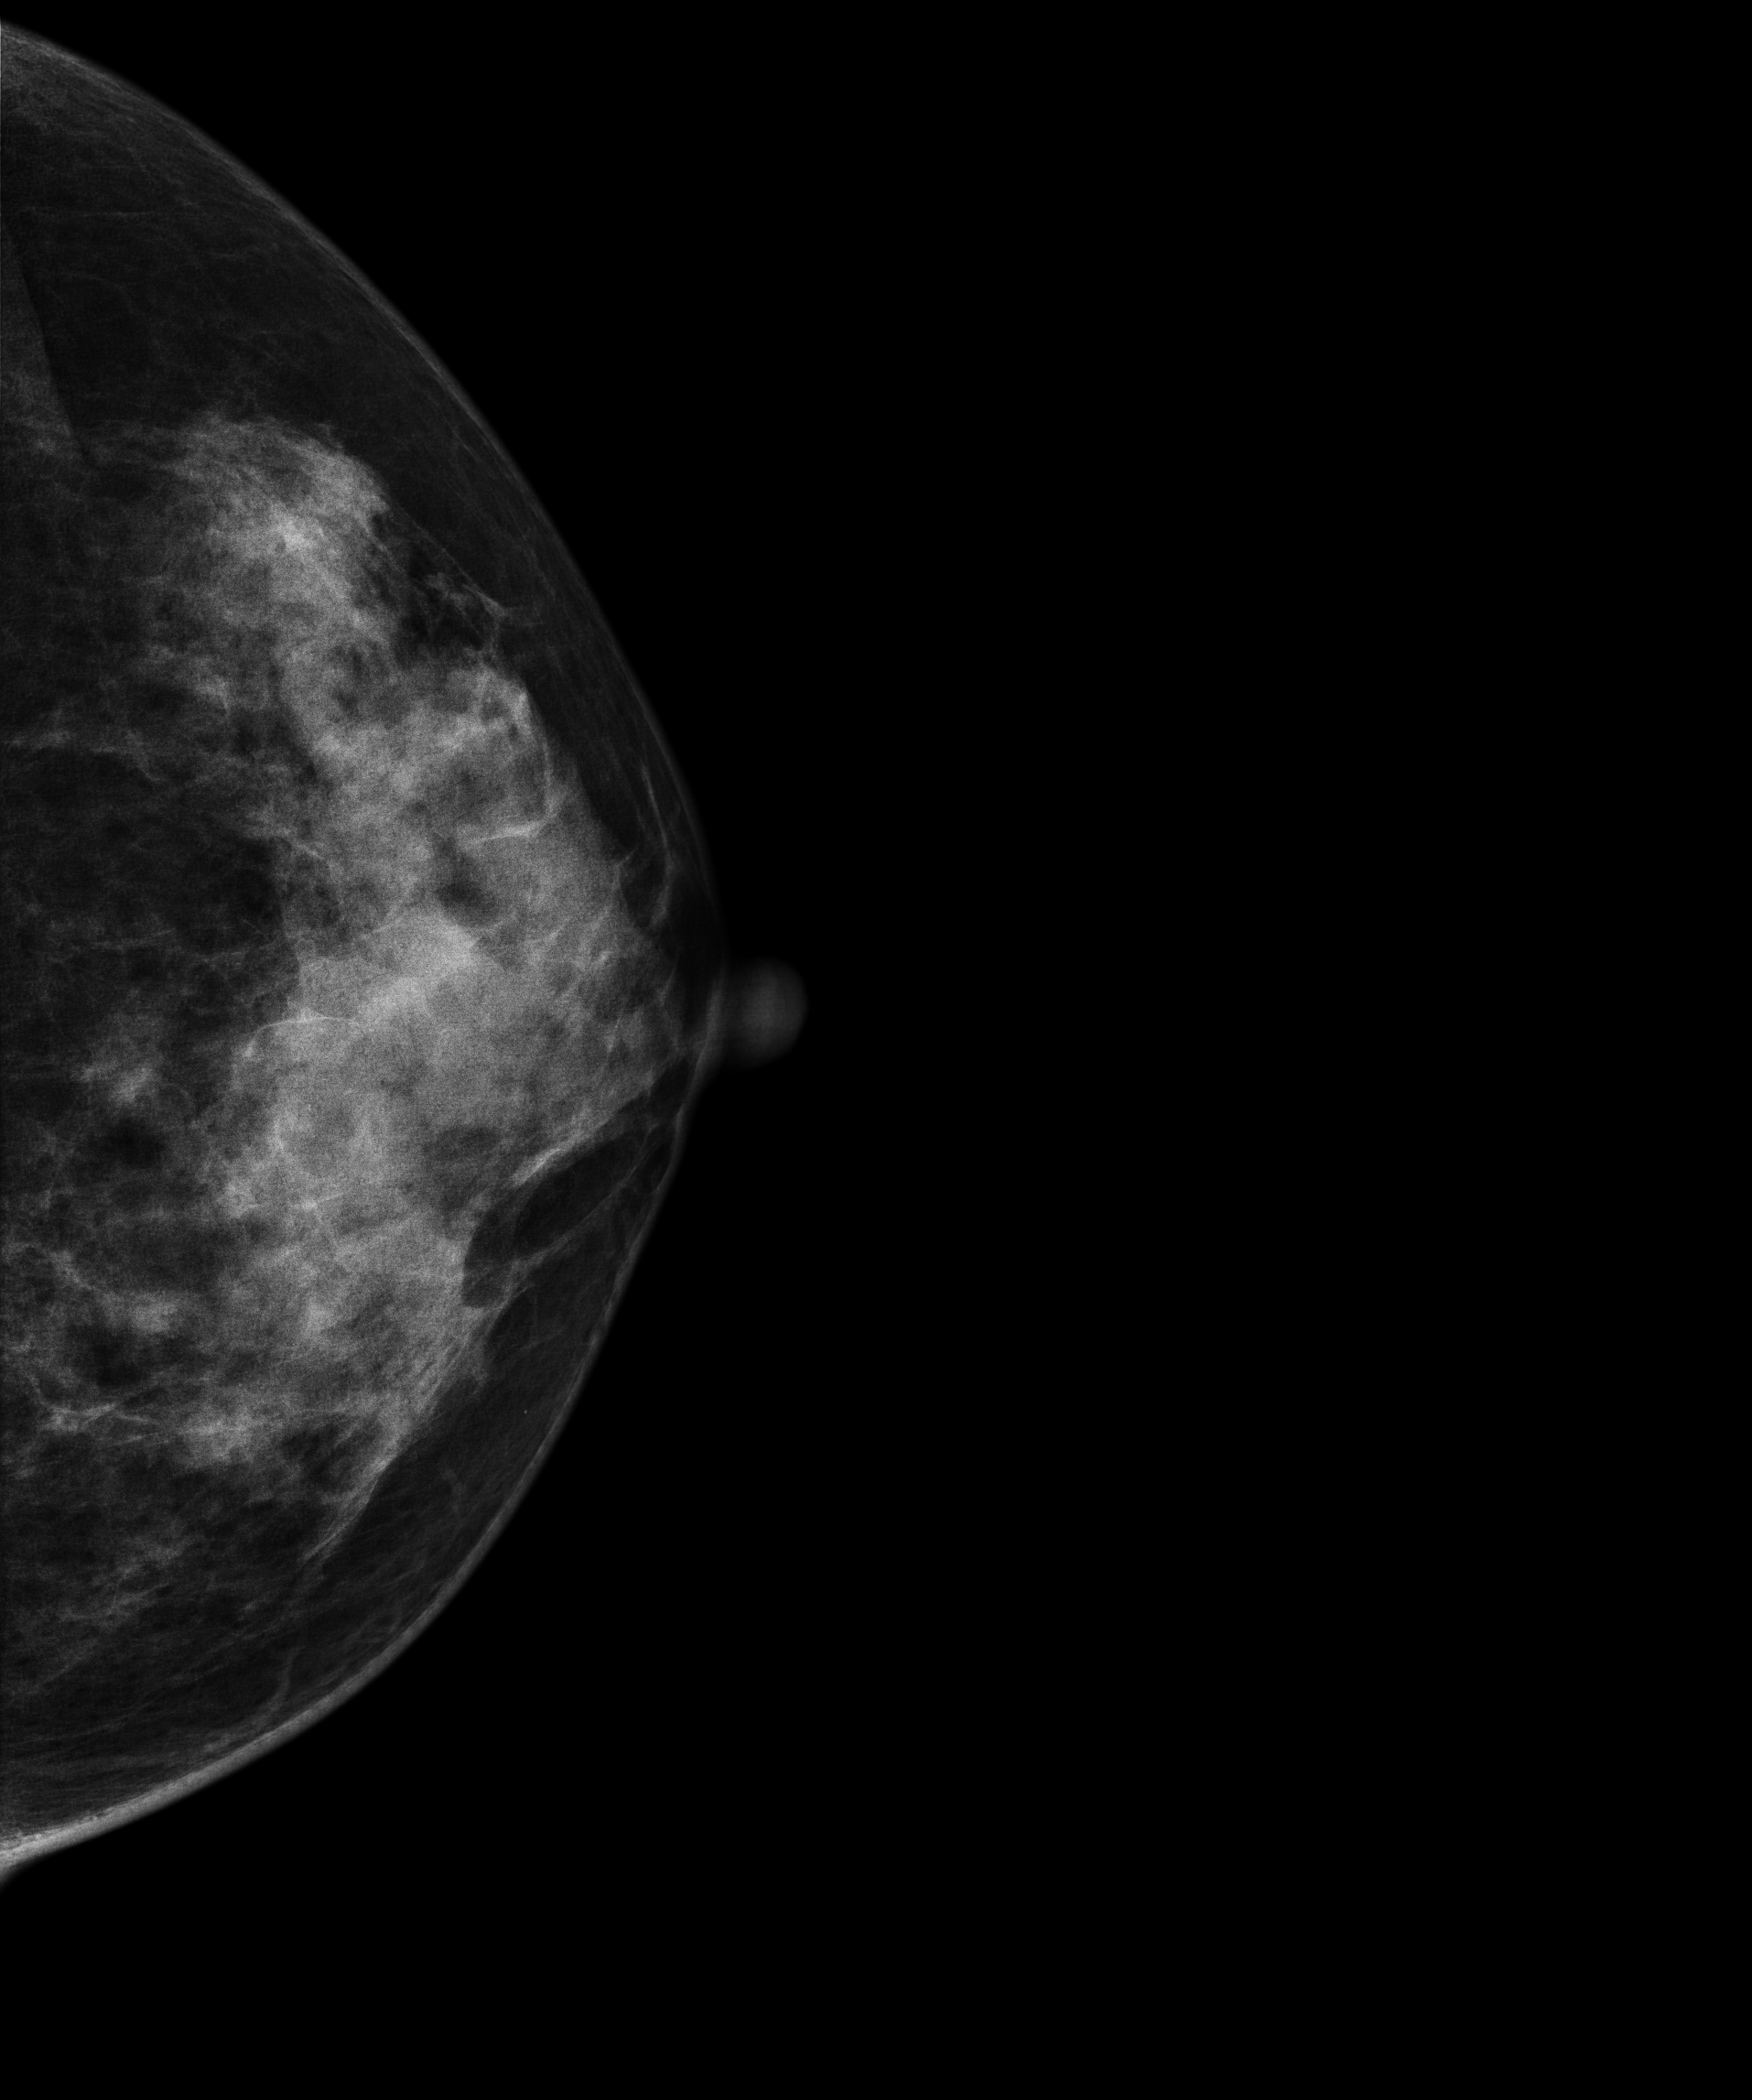
Mammogram, left breast, CC view. 37 y/o patient.
Contralateral breast — no documented abnormality on this side.